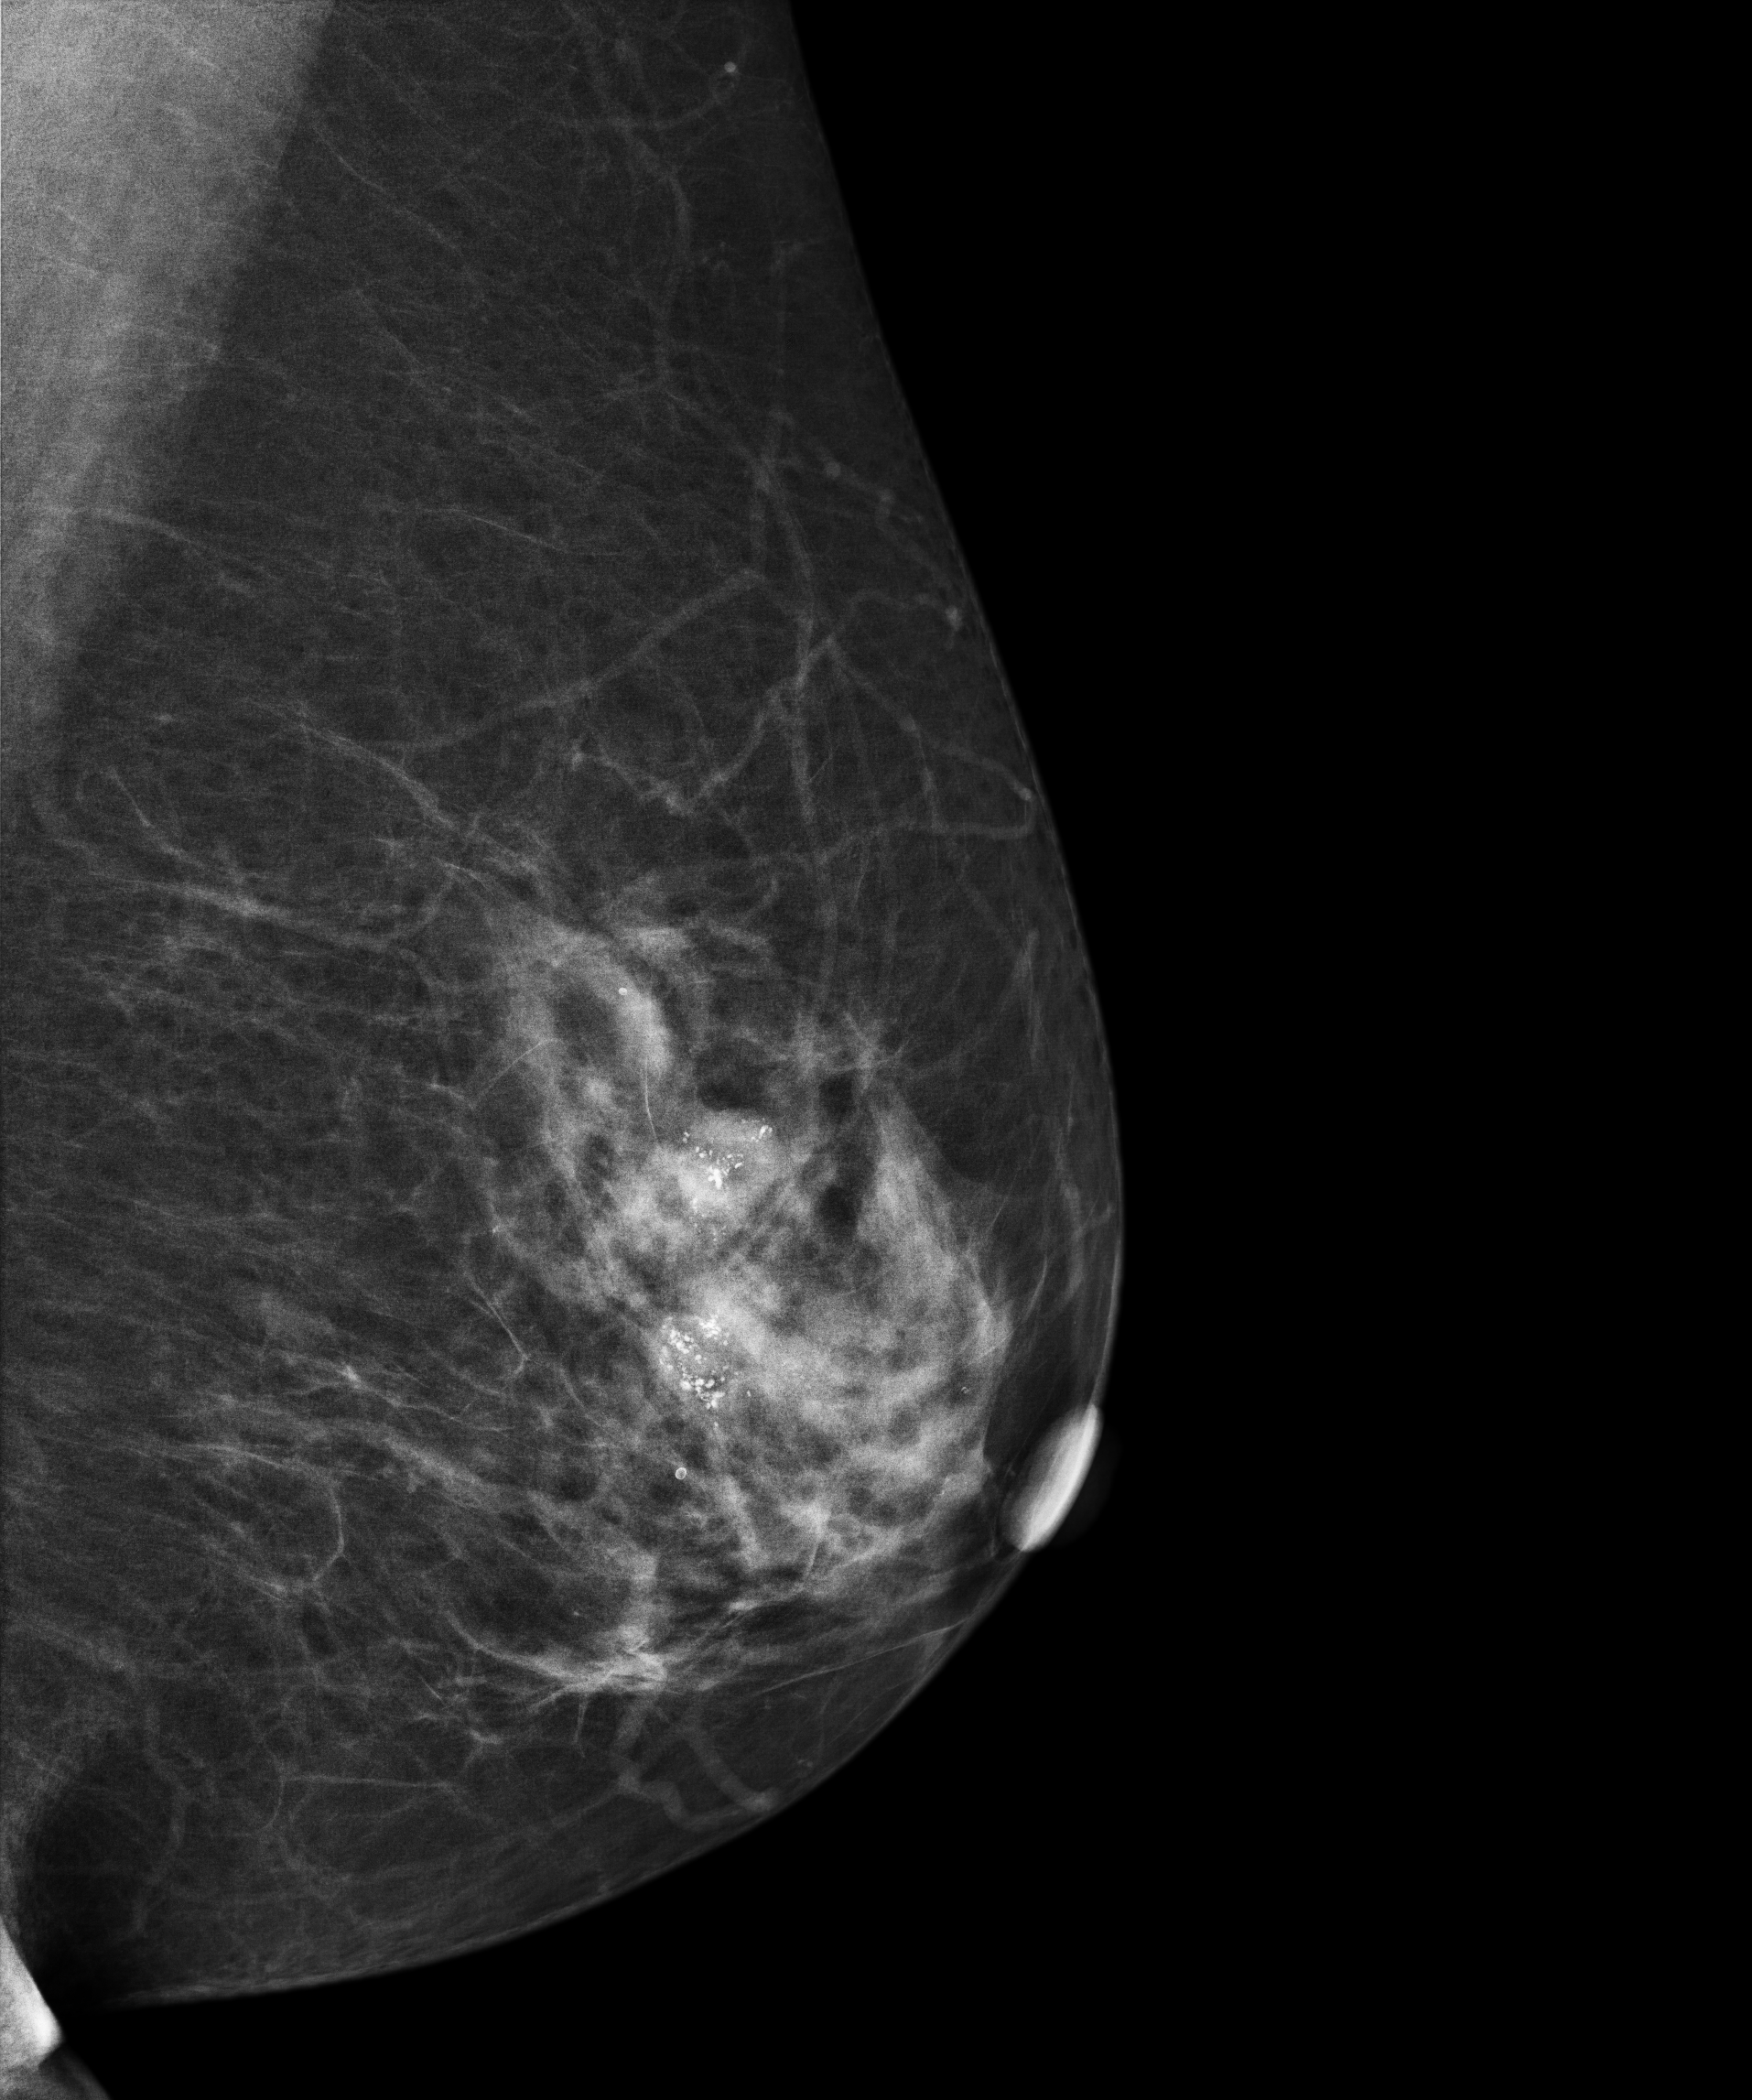
Medio-lateral oblique mammogram of the left breast. 51-year-old patient.
This breast has a mass and calcifications, biopsy-proven malignant. Molecular subtype: luminal A.